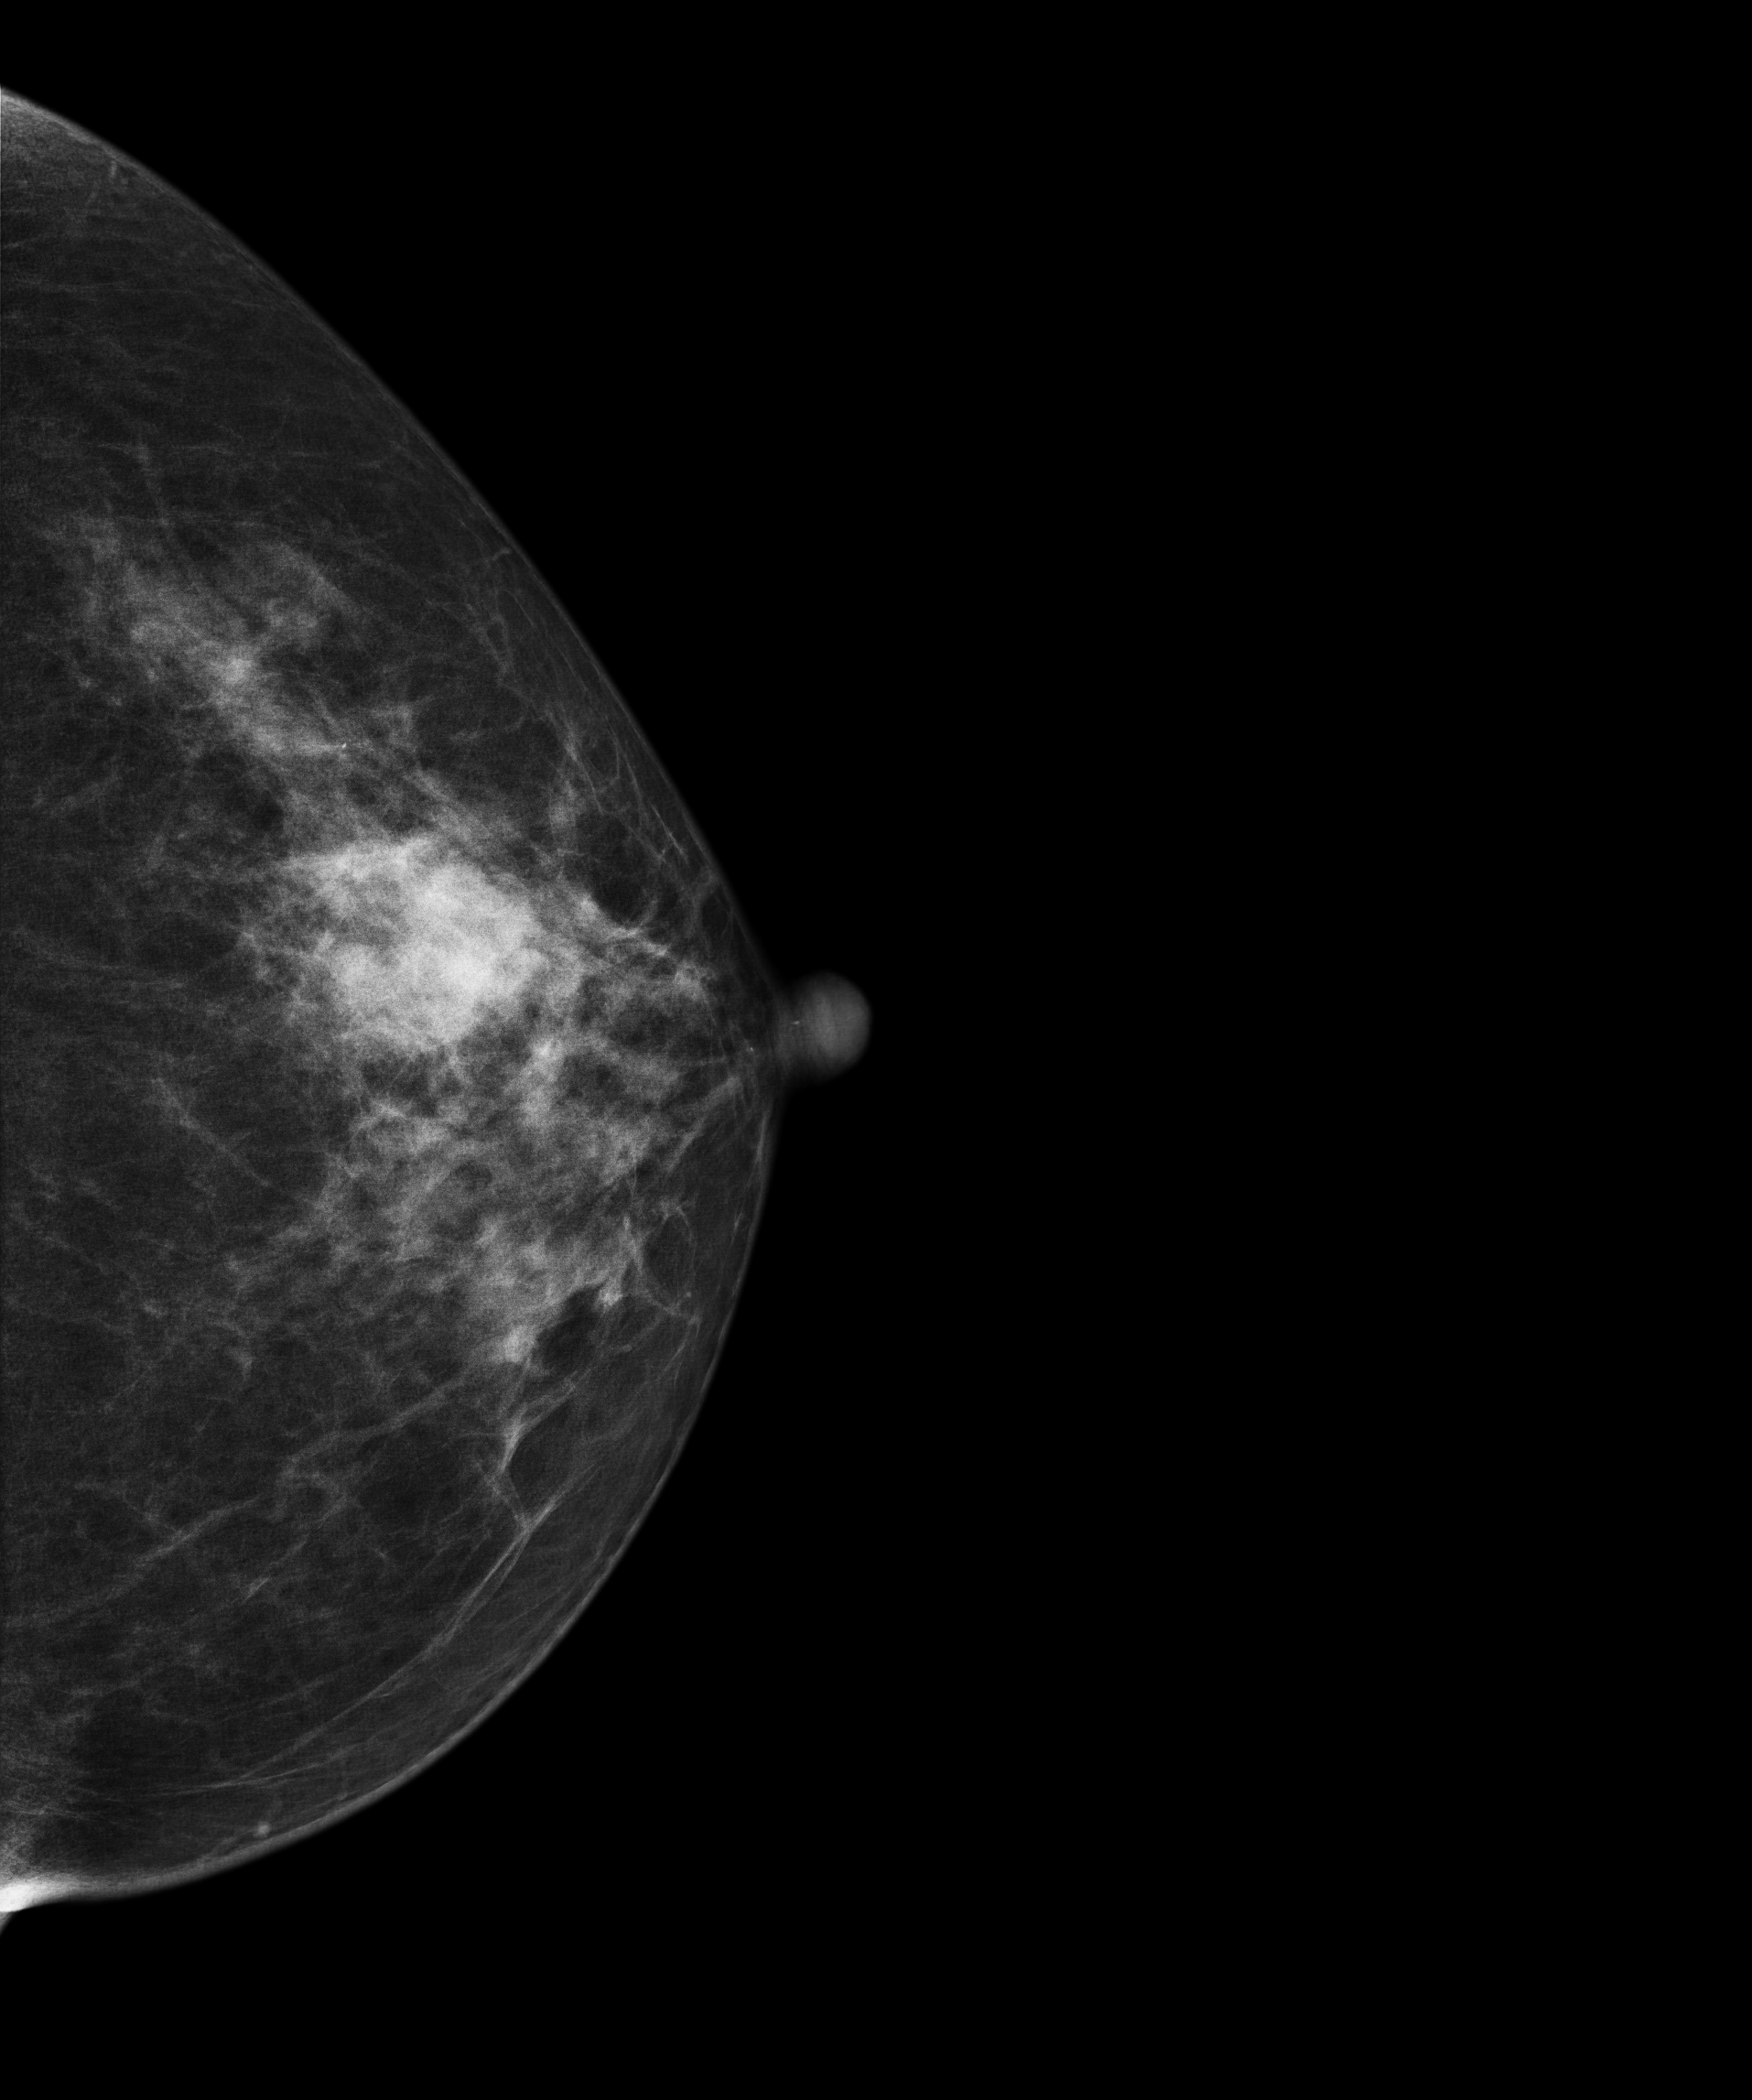
CC mammogram of the left breast. 62 y/o patient.
This breast has a mass, pathology-confirmed malignant. Molecular subtype: HER2-enriched.